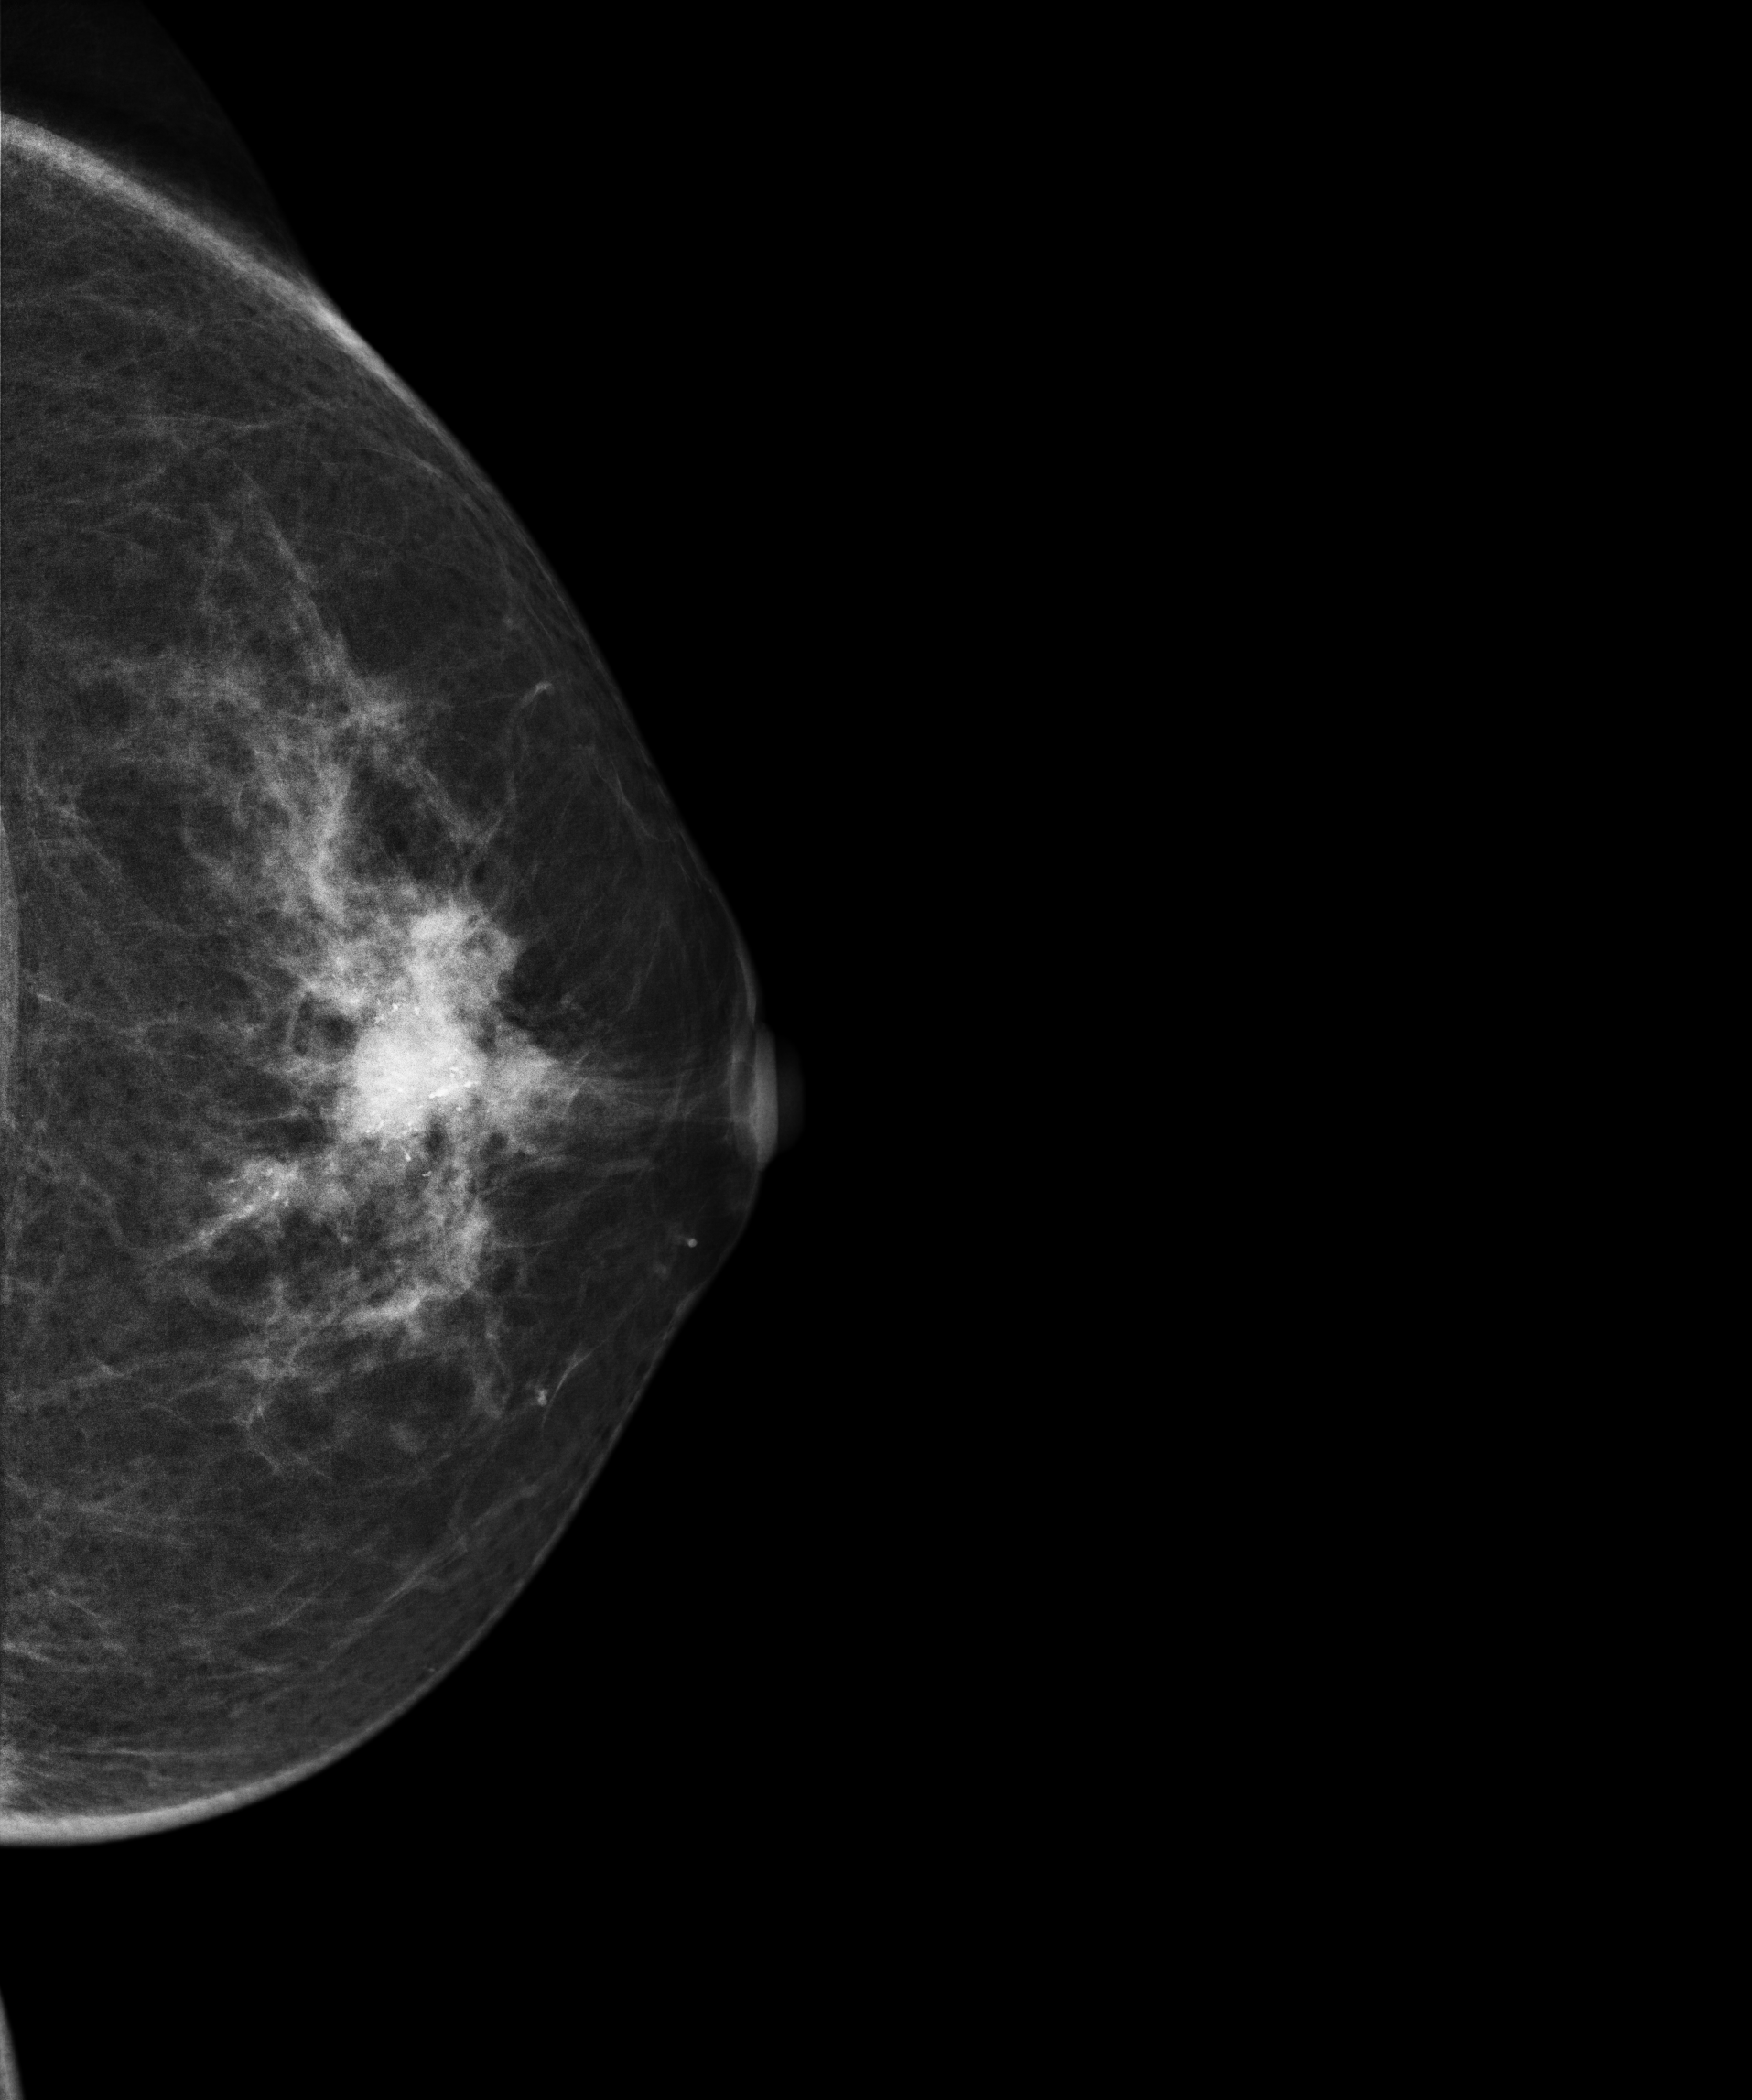
Cranio-caudal mammogram of the left breast. 58 y/o patient.
This breast has a mass and calcifications, pathology-confirmed malignant.